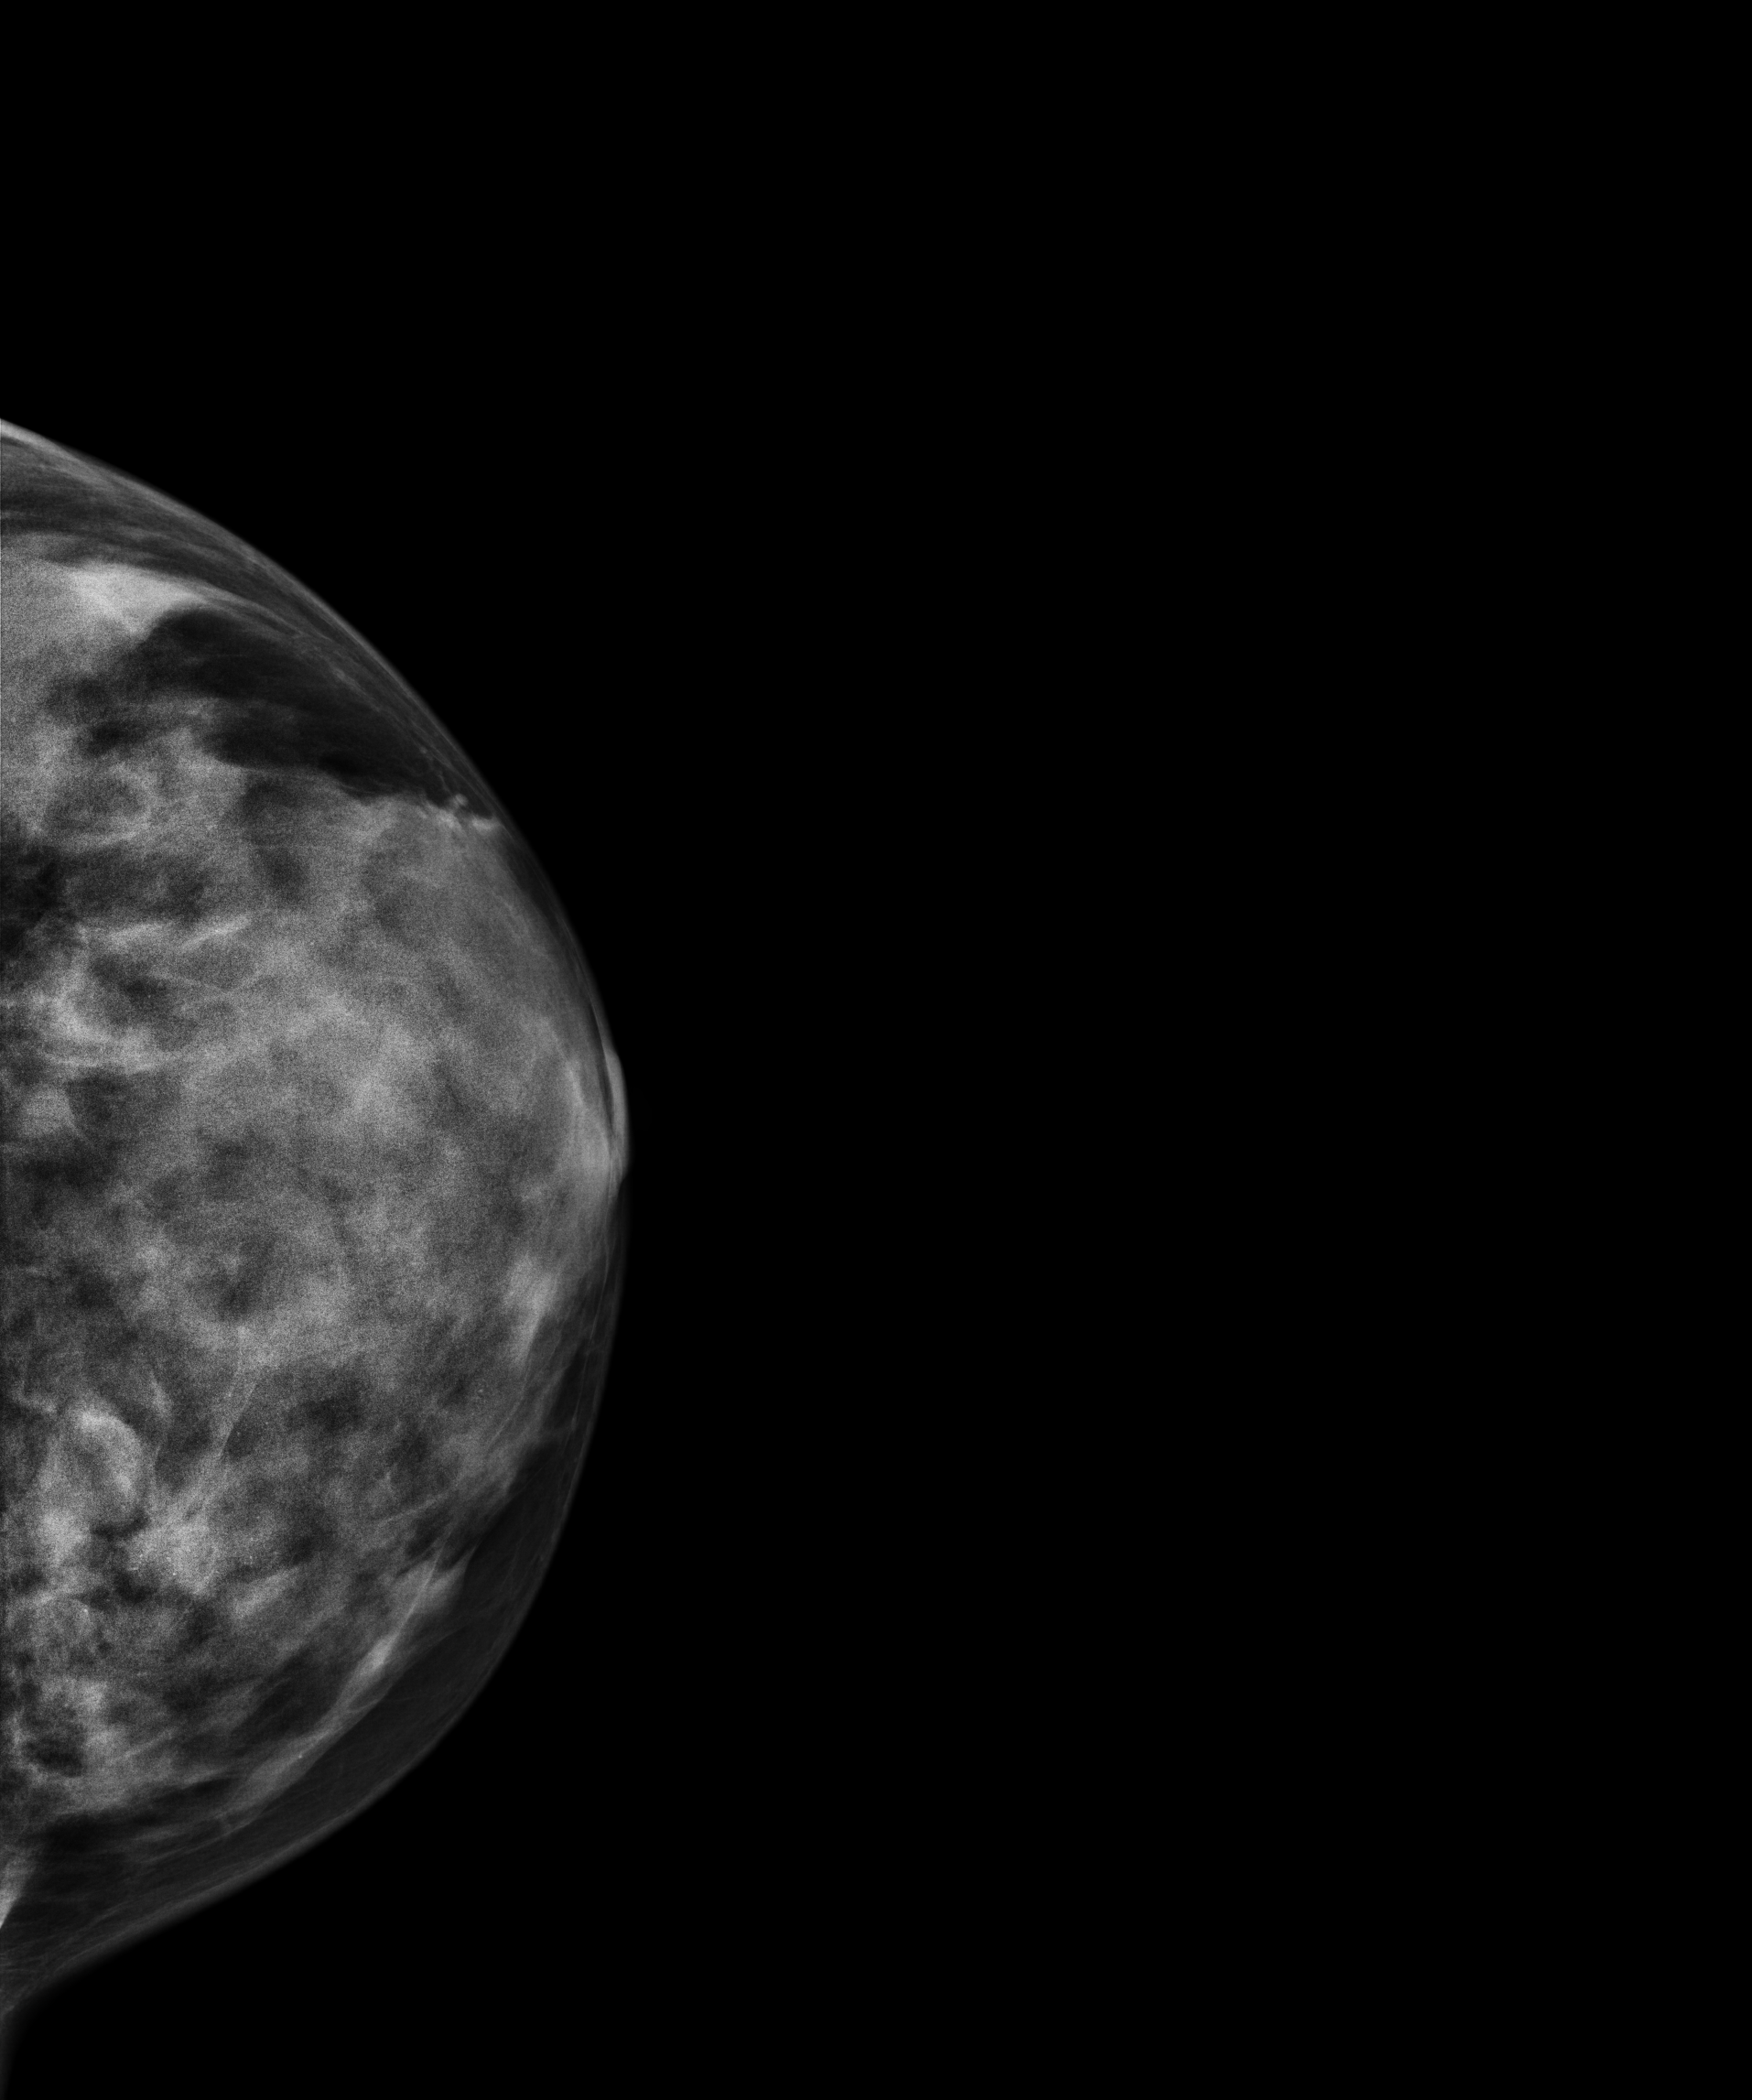
Left-breast mammogram, cranio-caudal. Patient age 46.
This breast has a mass and calcifications, histologically confirmed malignant. Molecular subtype: luminal B.